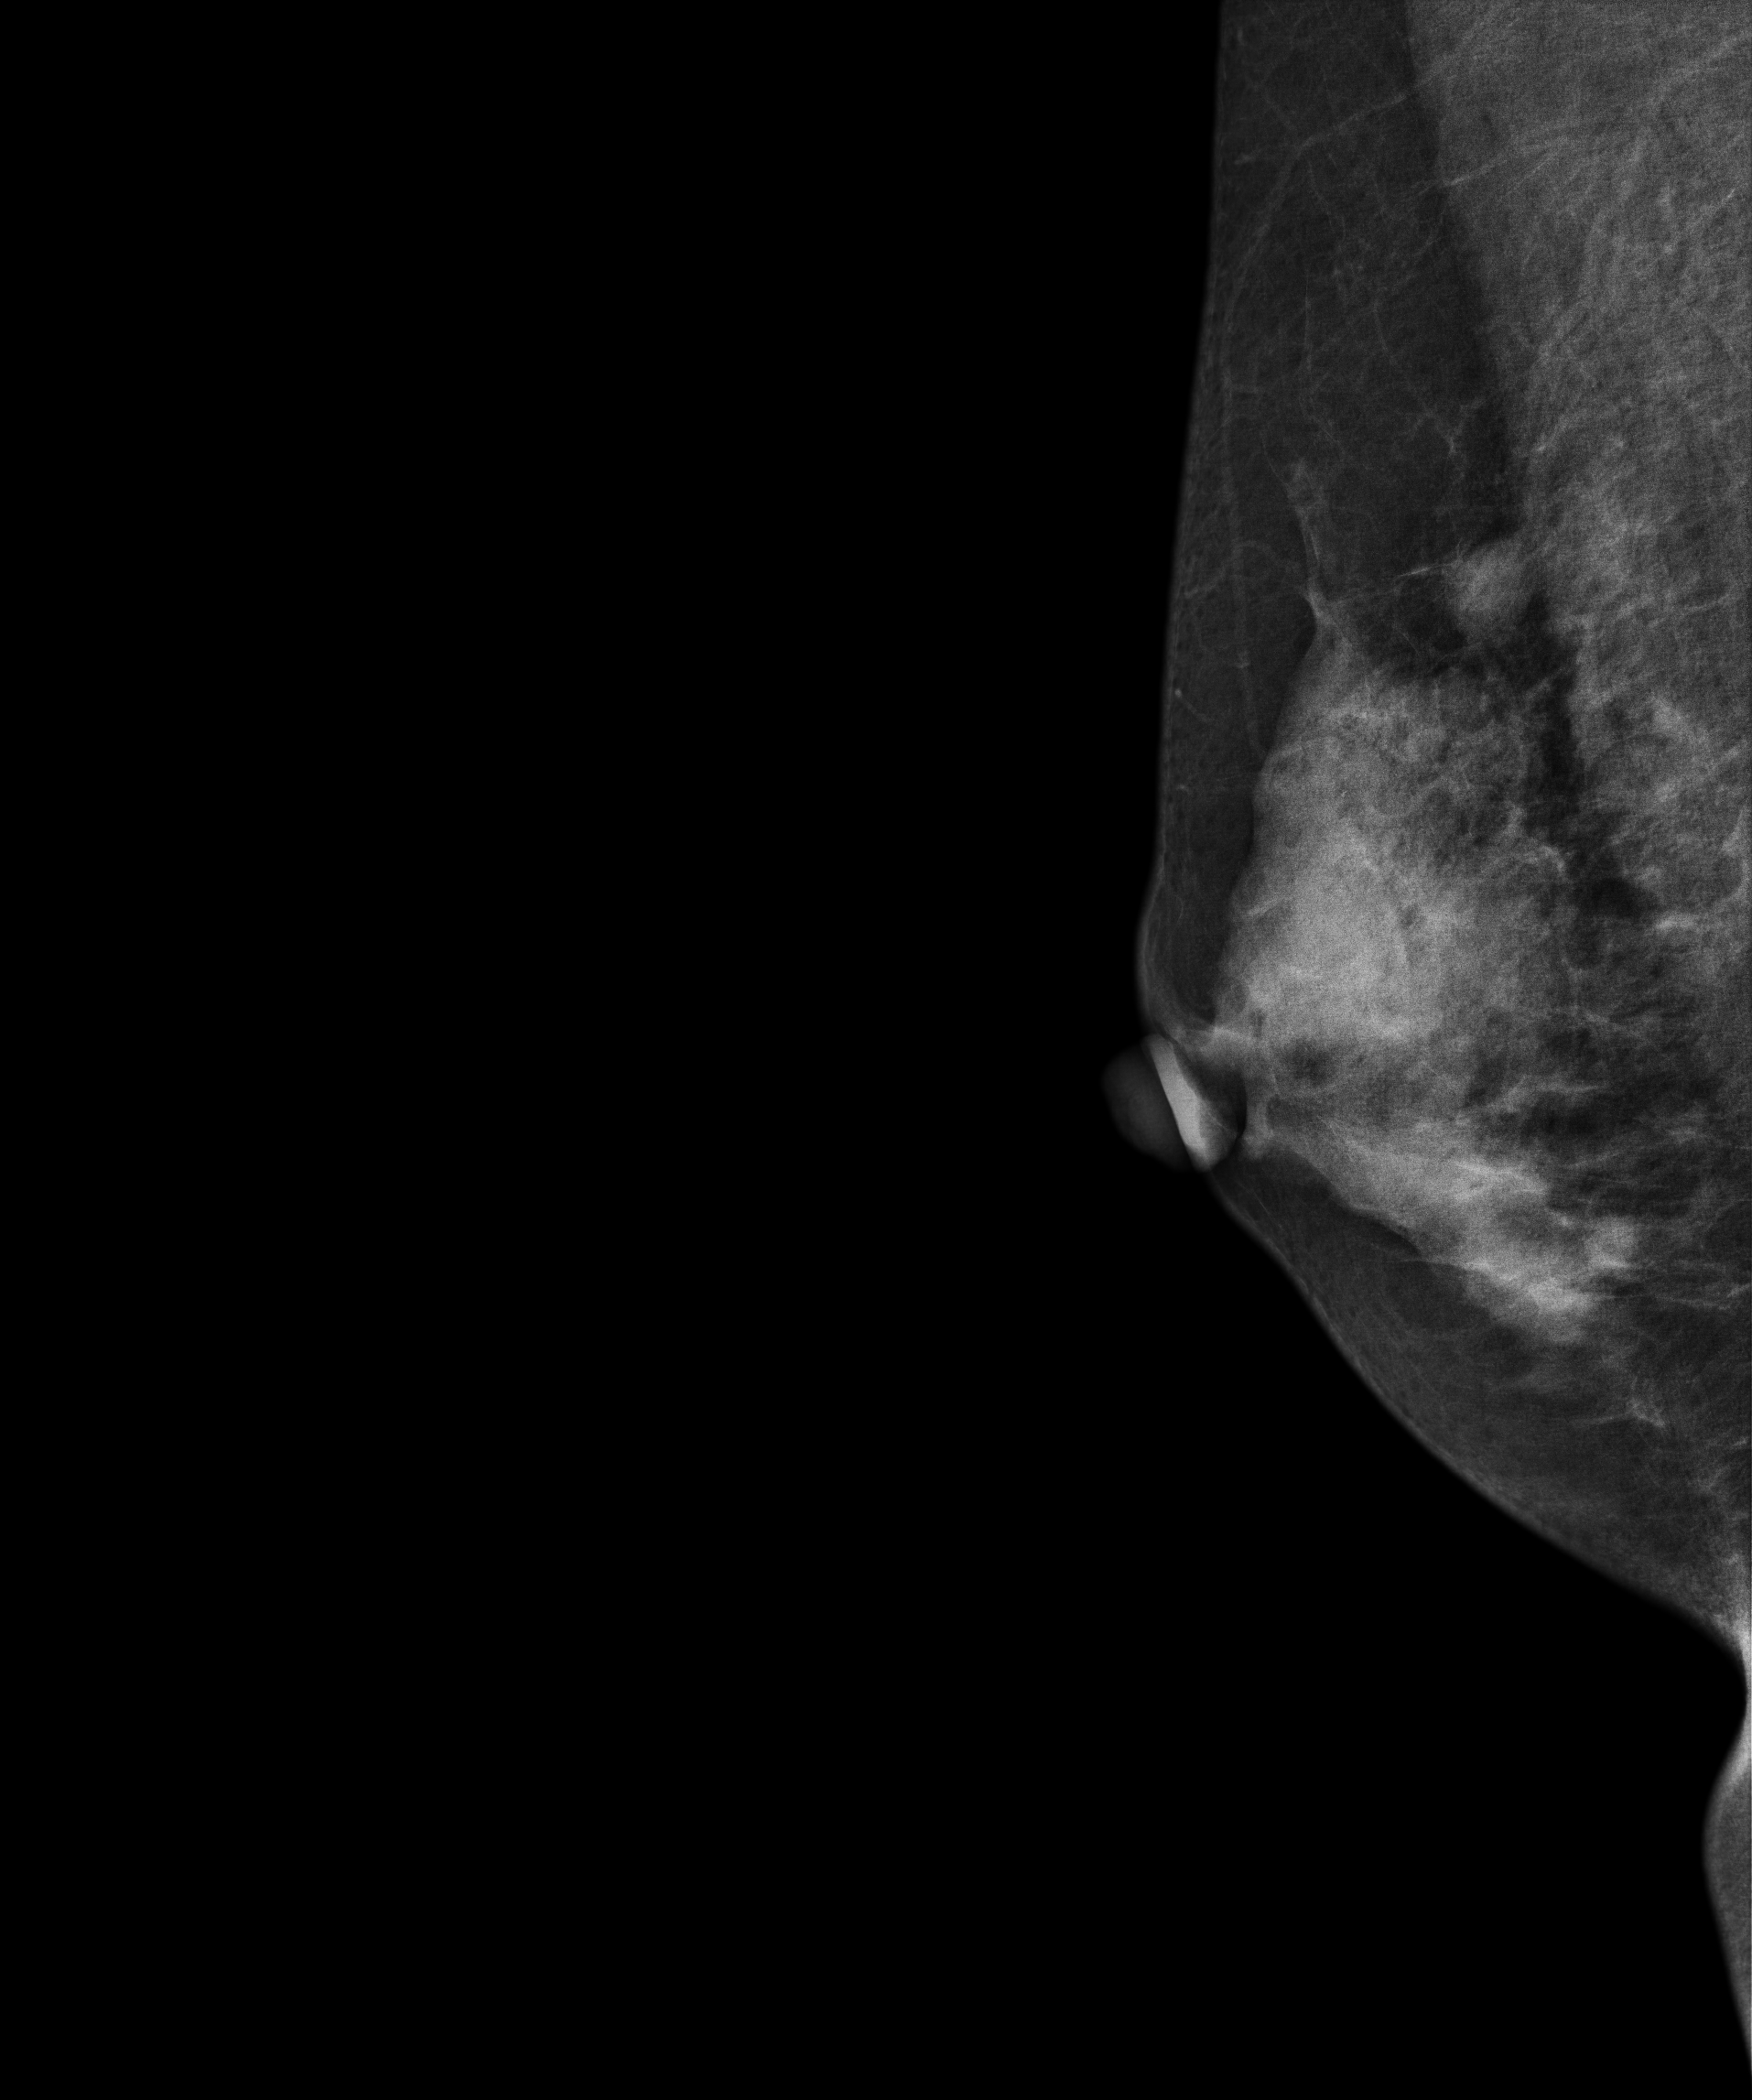
Mammogram — right medio-lateral oblique. Patient age 49.
Contralateral breast — no documented abnormality on this side.